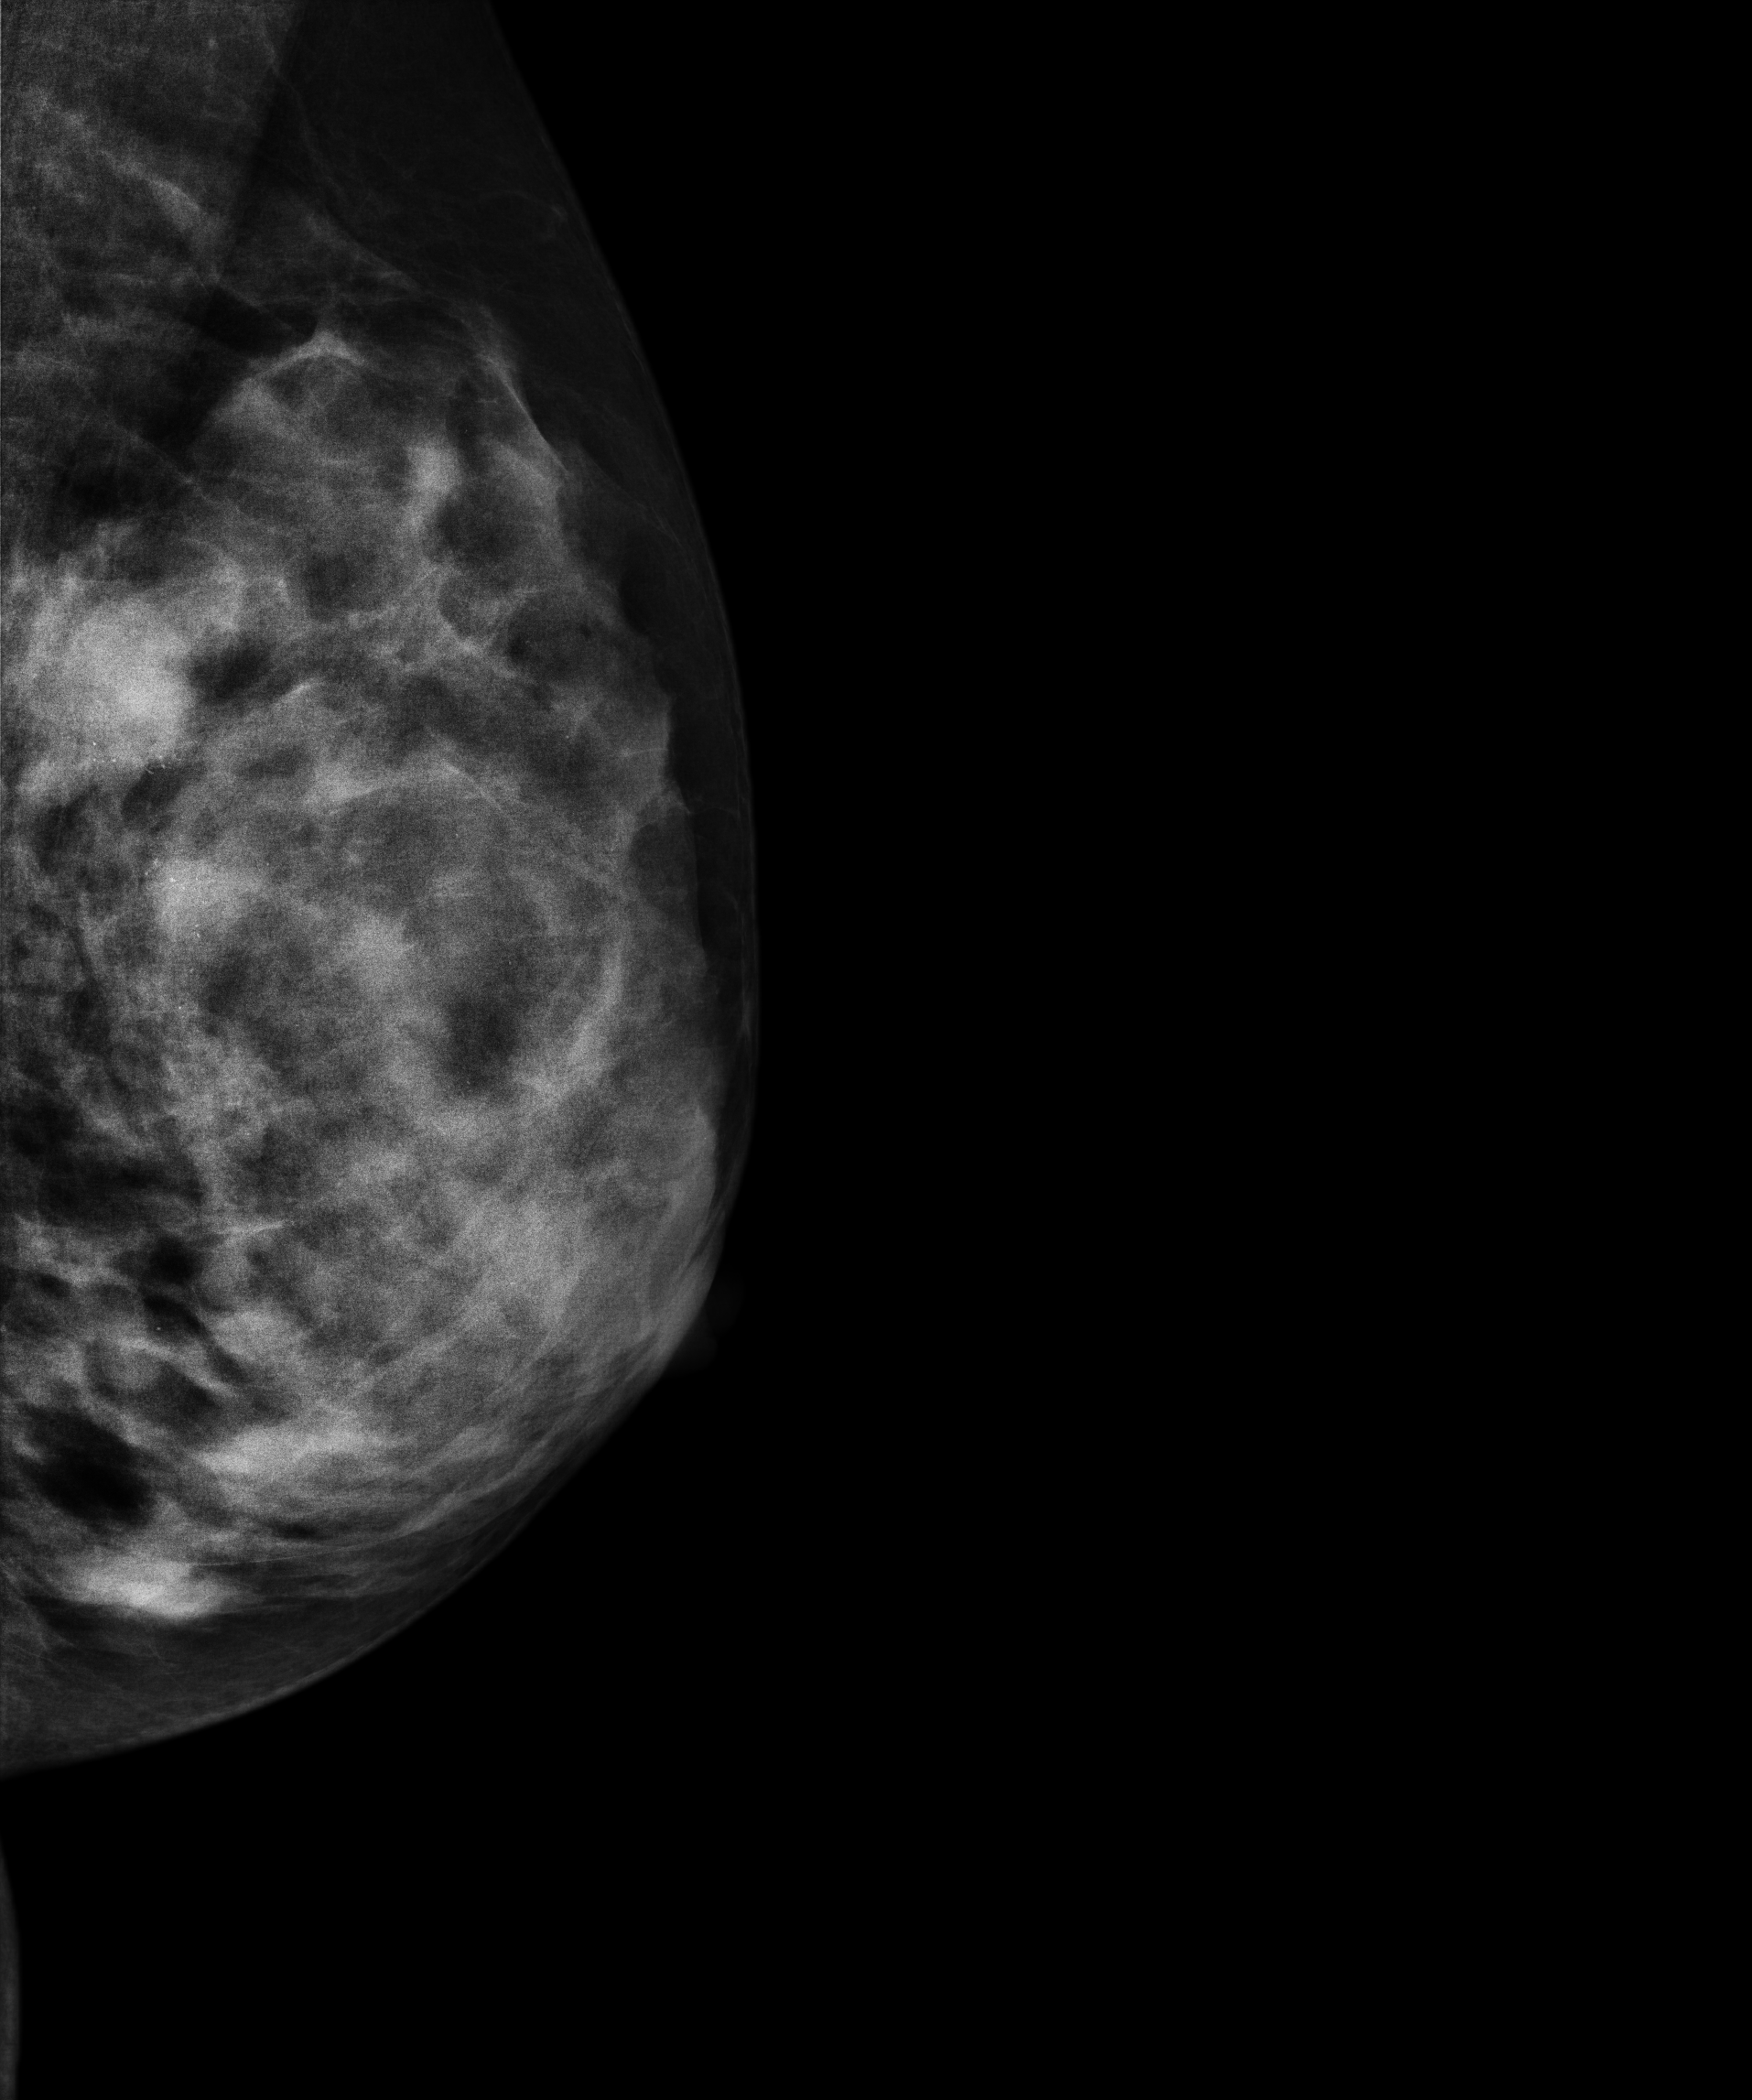
Digital mammography. Left breast, MLO projection. Patient age 46.
This breast has a mass and calcifications, pathology-confirmed malignant. Molecular subtype: luminal B.